Right-breast mammogram, cranio-caudal. 52 y/o patient.
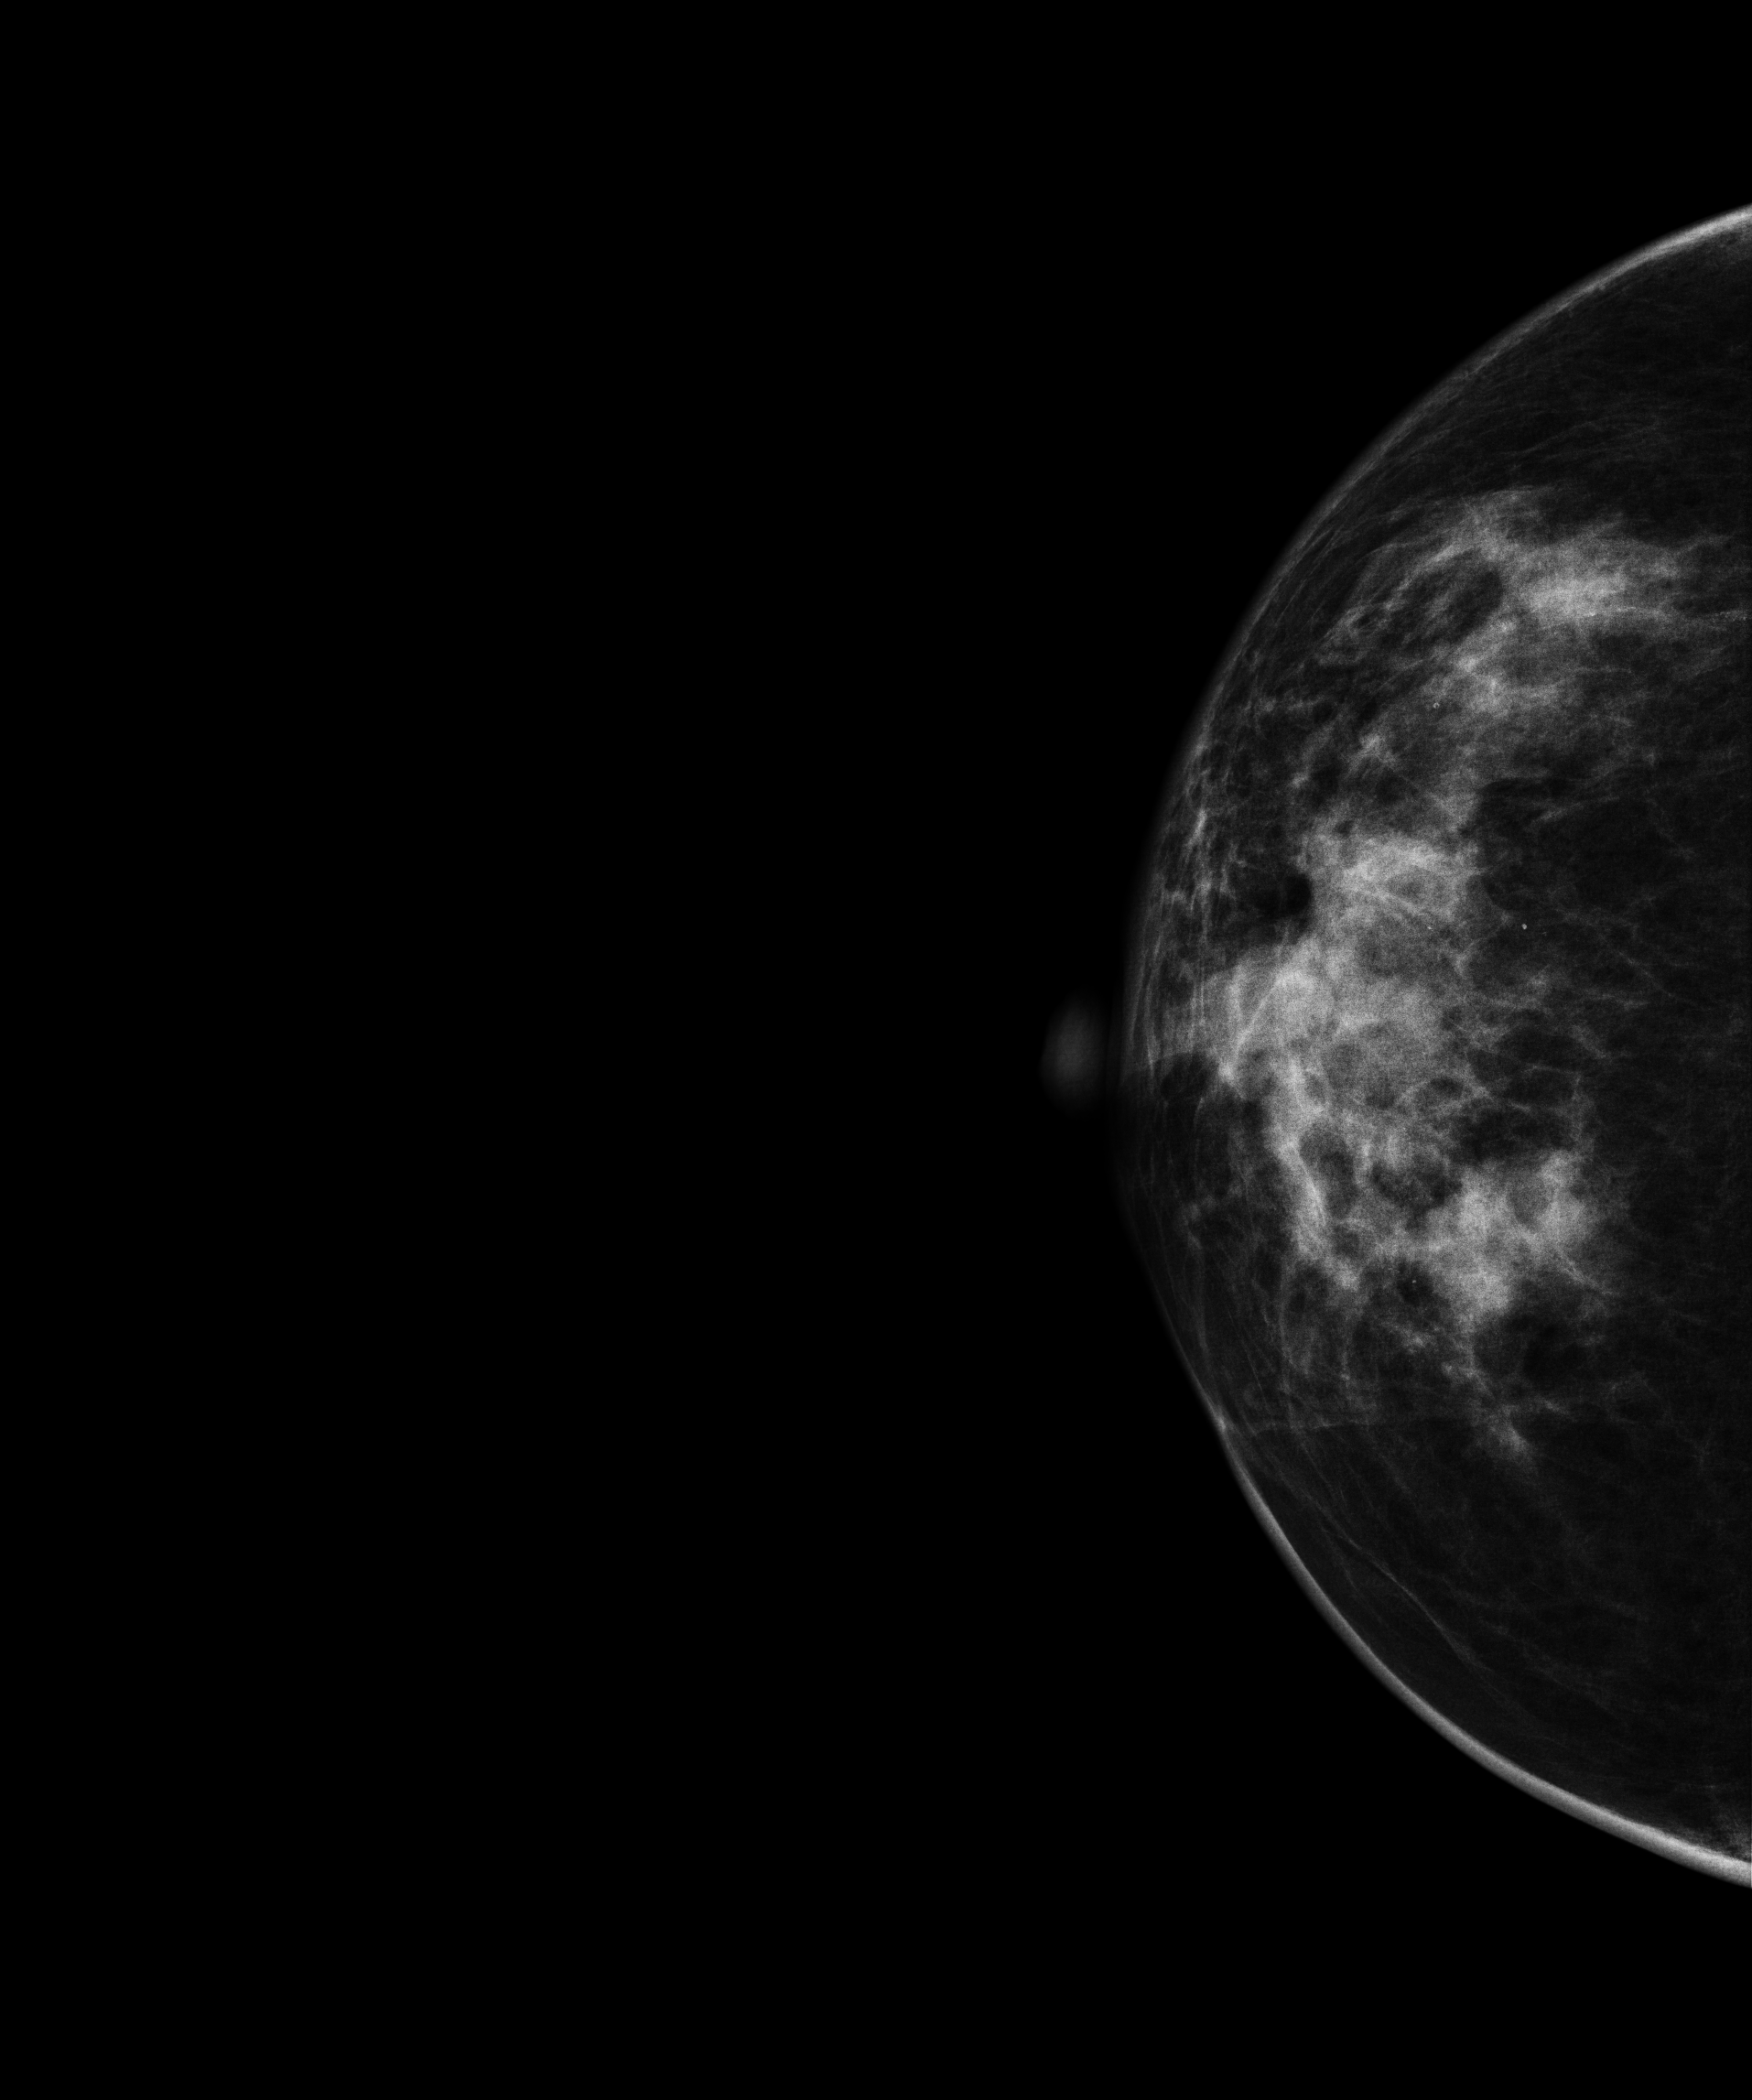
This breast has a mass, biopsy-confirmed malignant. Molecular subtype: HER2-enriched.